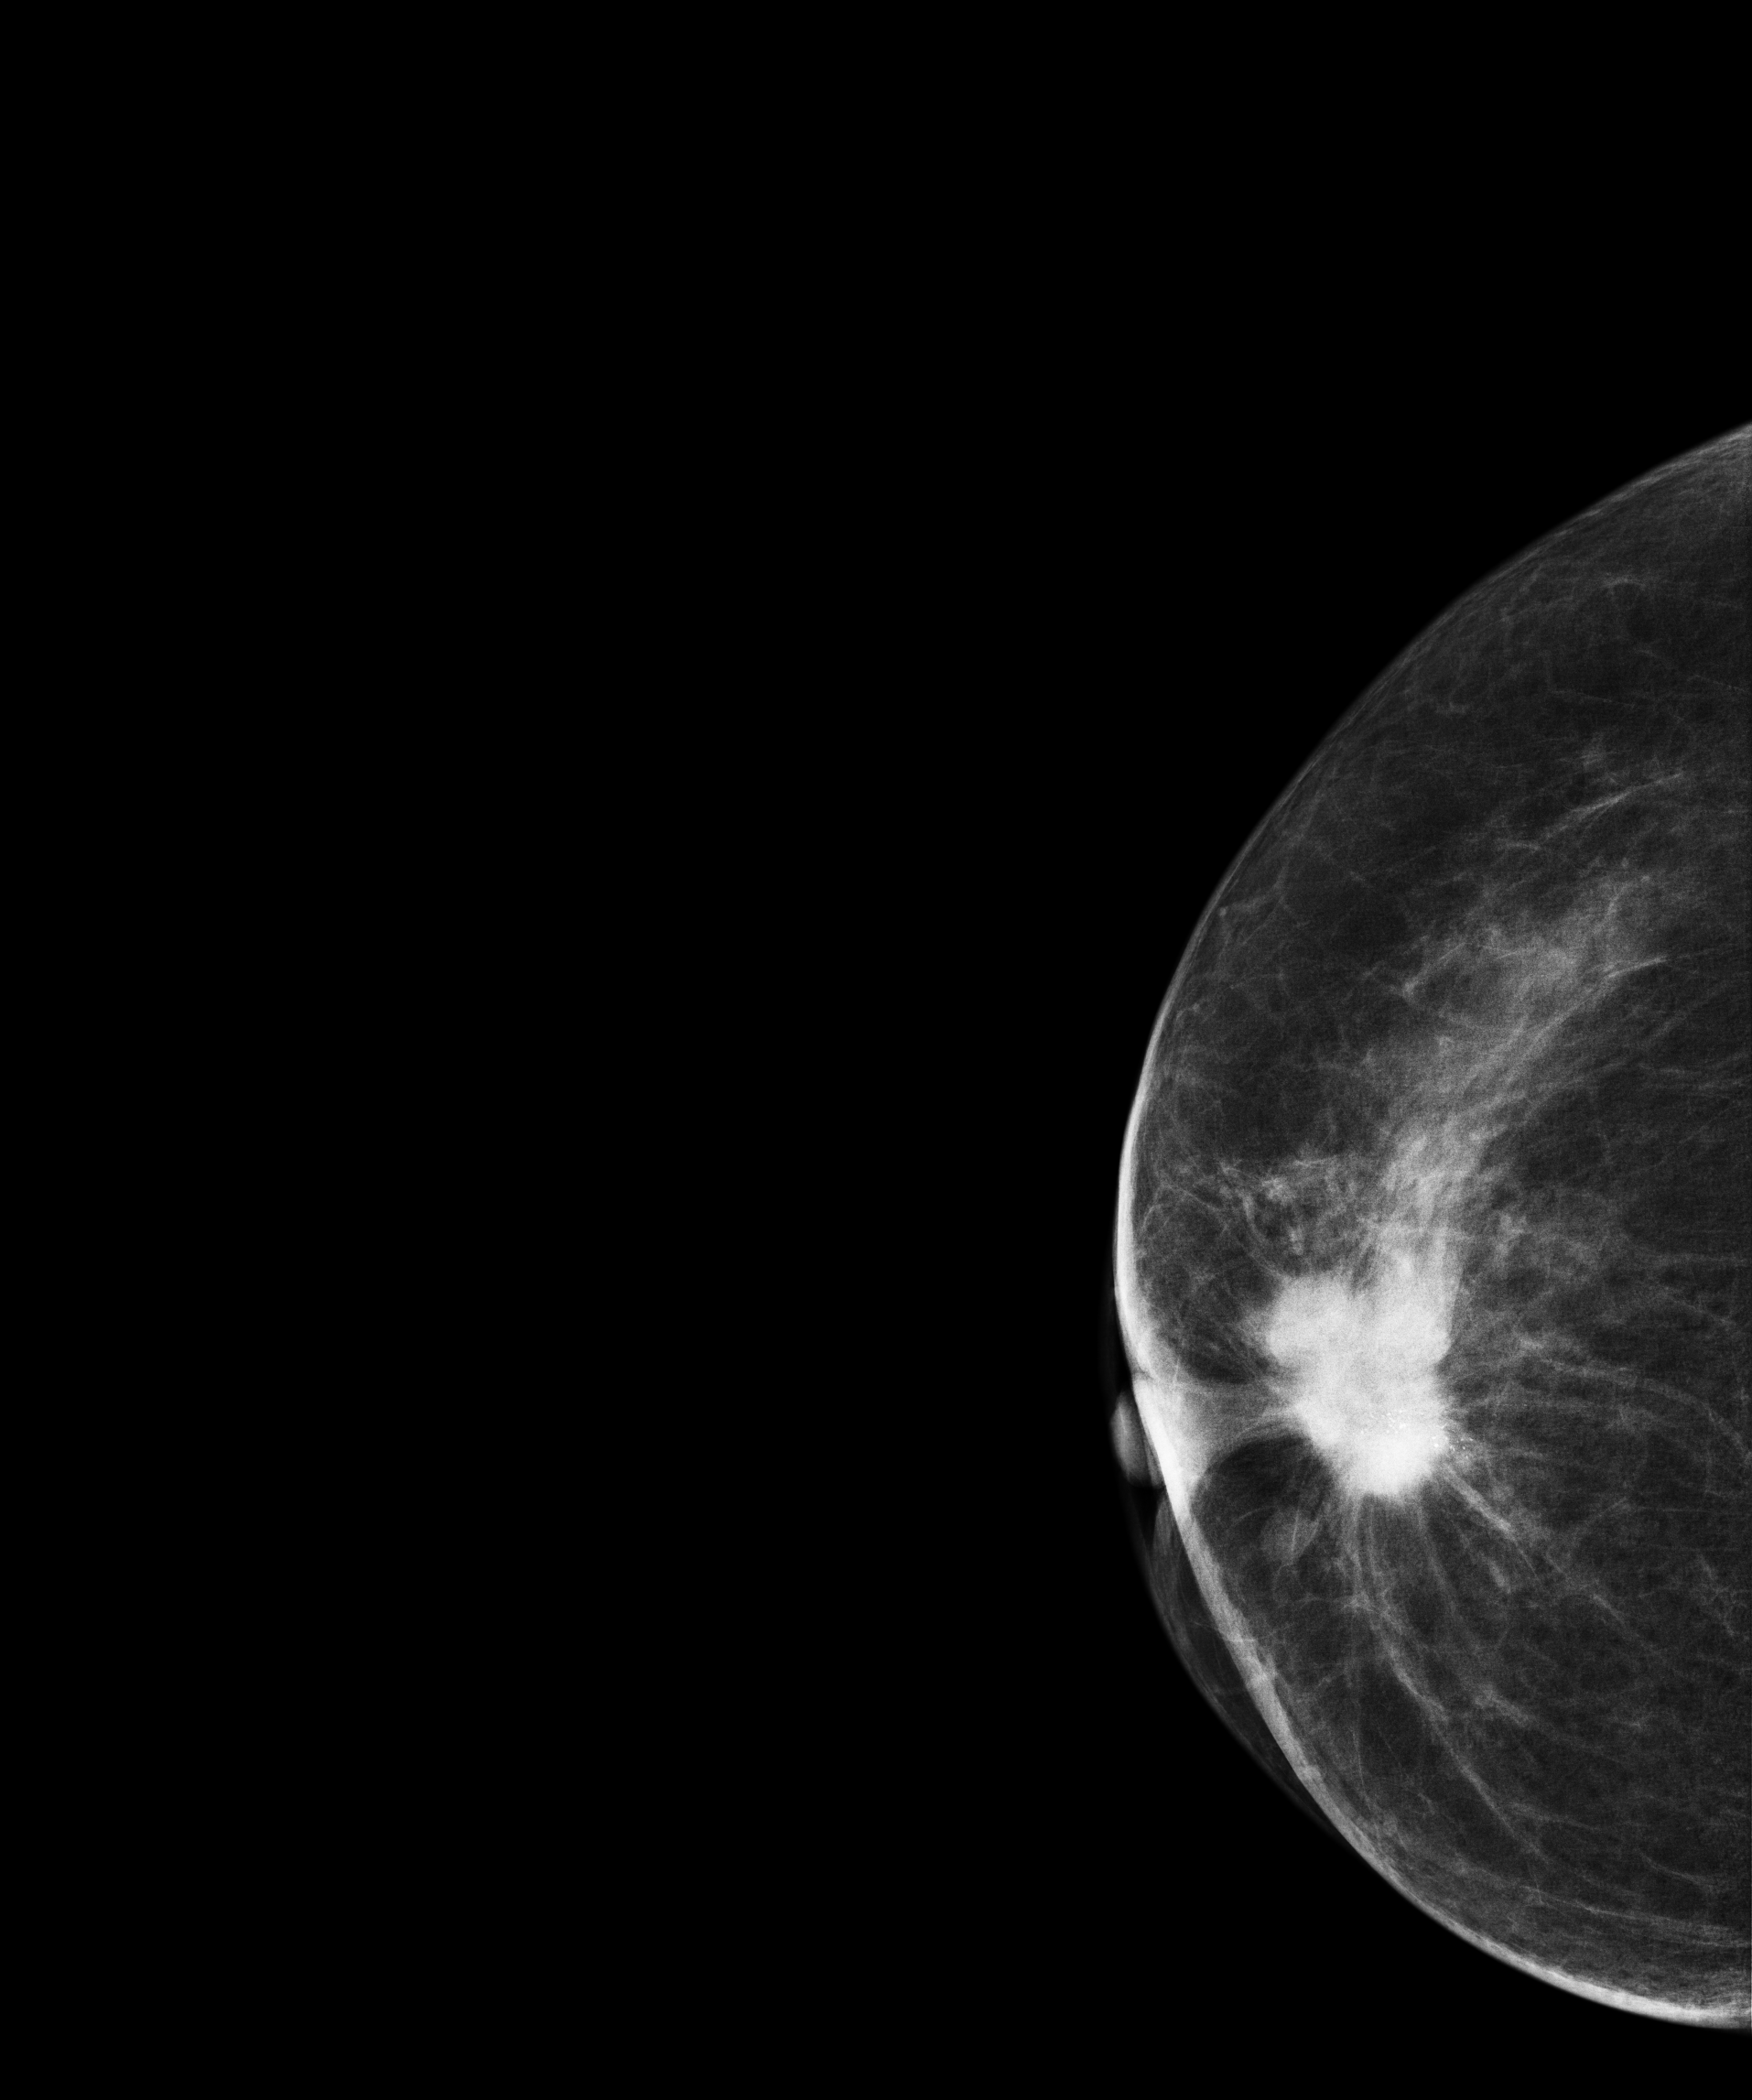
Right-breast mammogram, CC. 62-year-old patient.
This breast has a mass and calcifications, biopsy-proven malignant. Molecular subtype: luminal B.